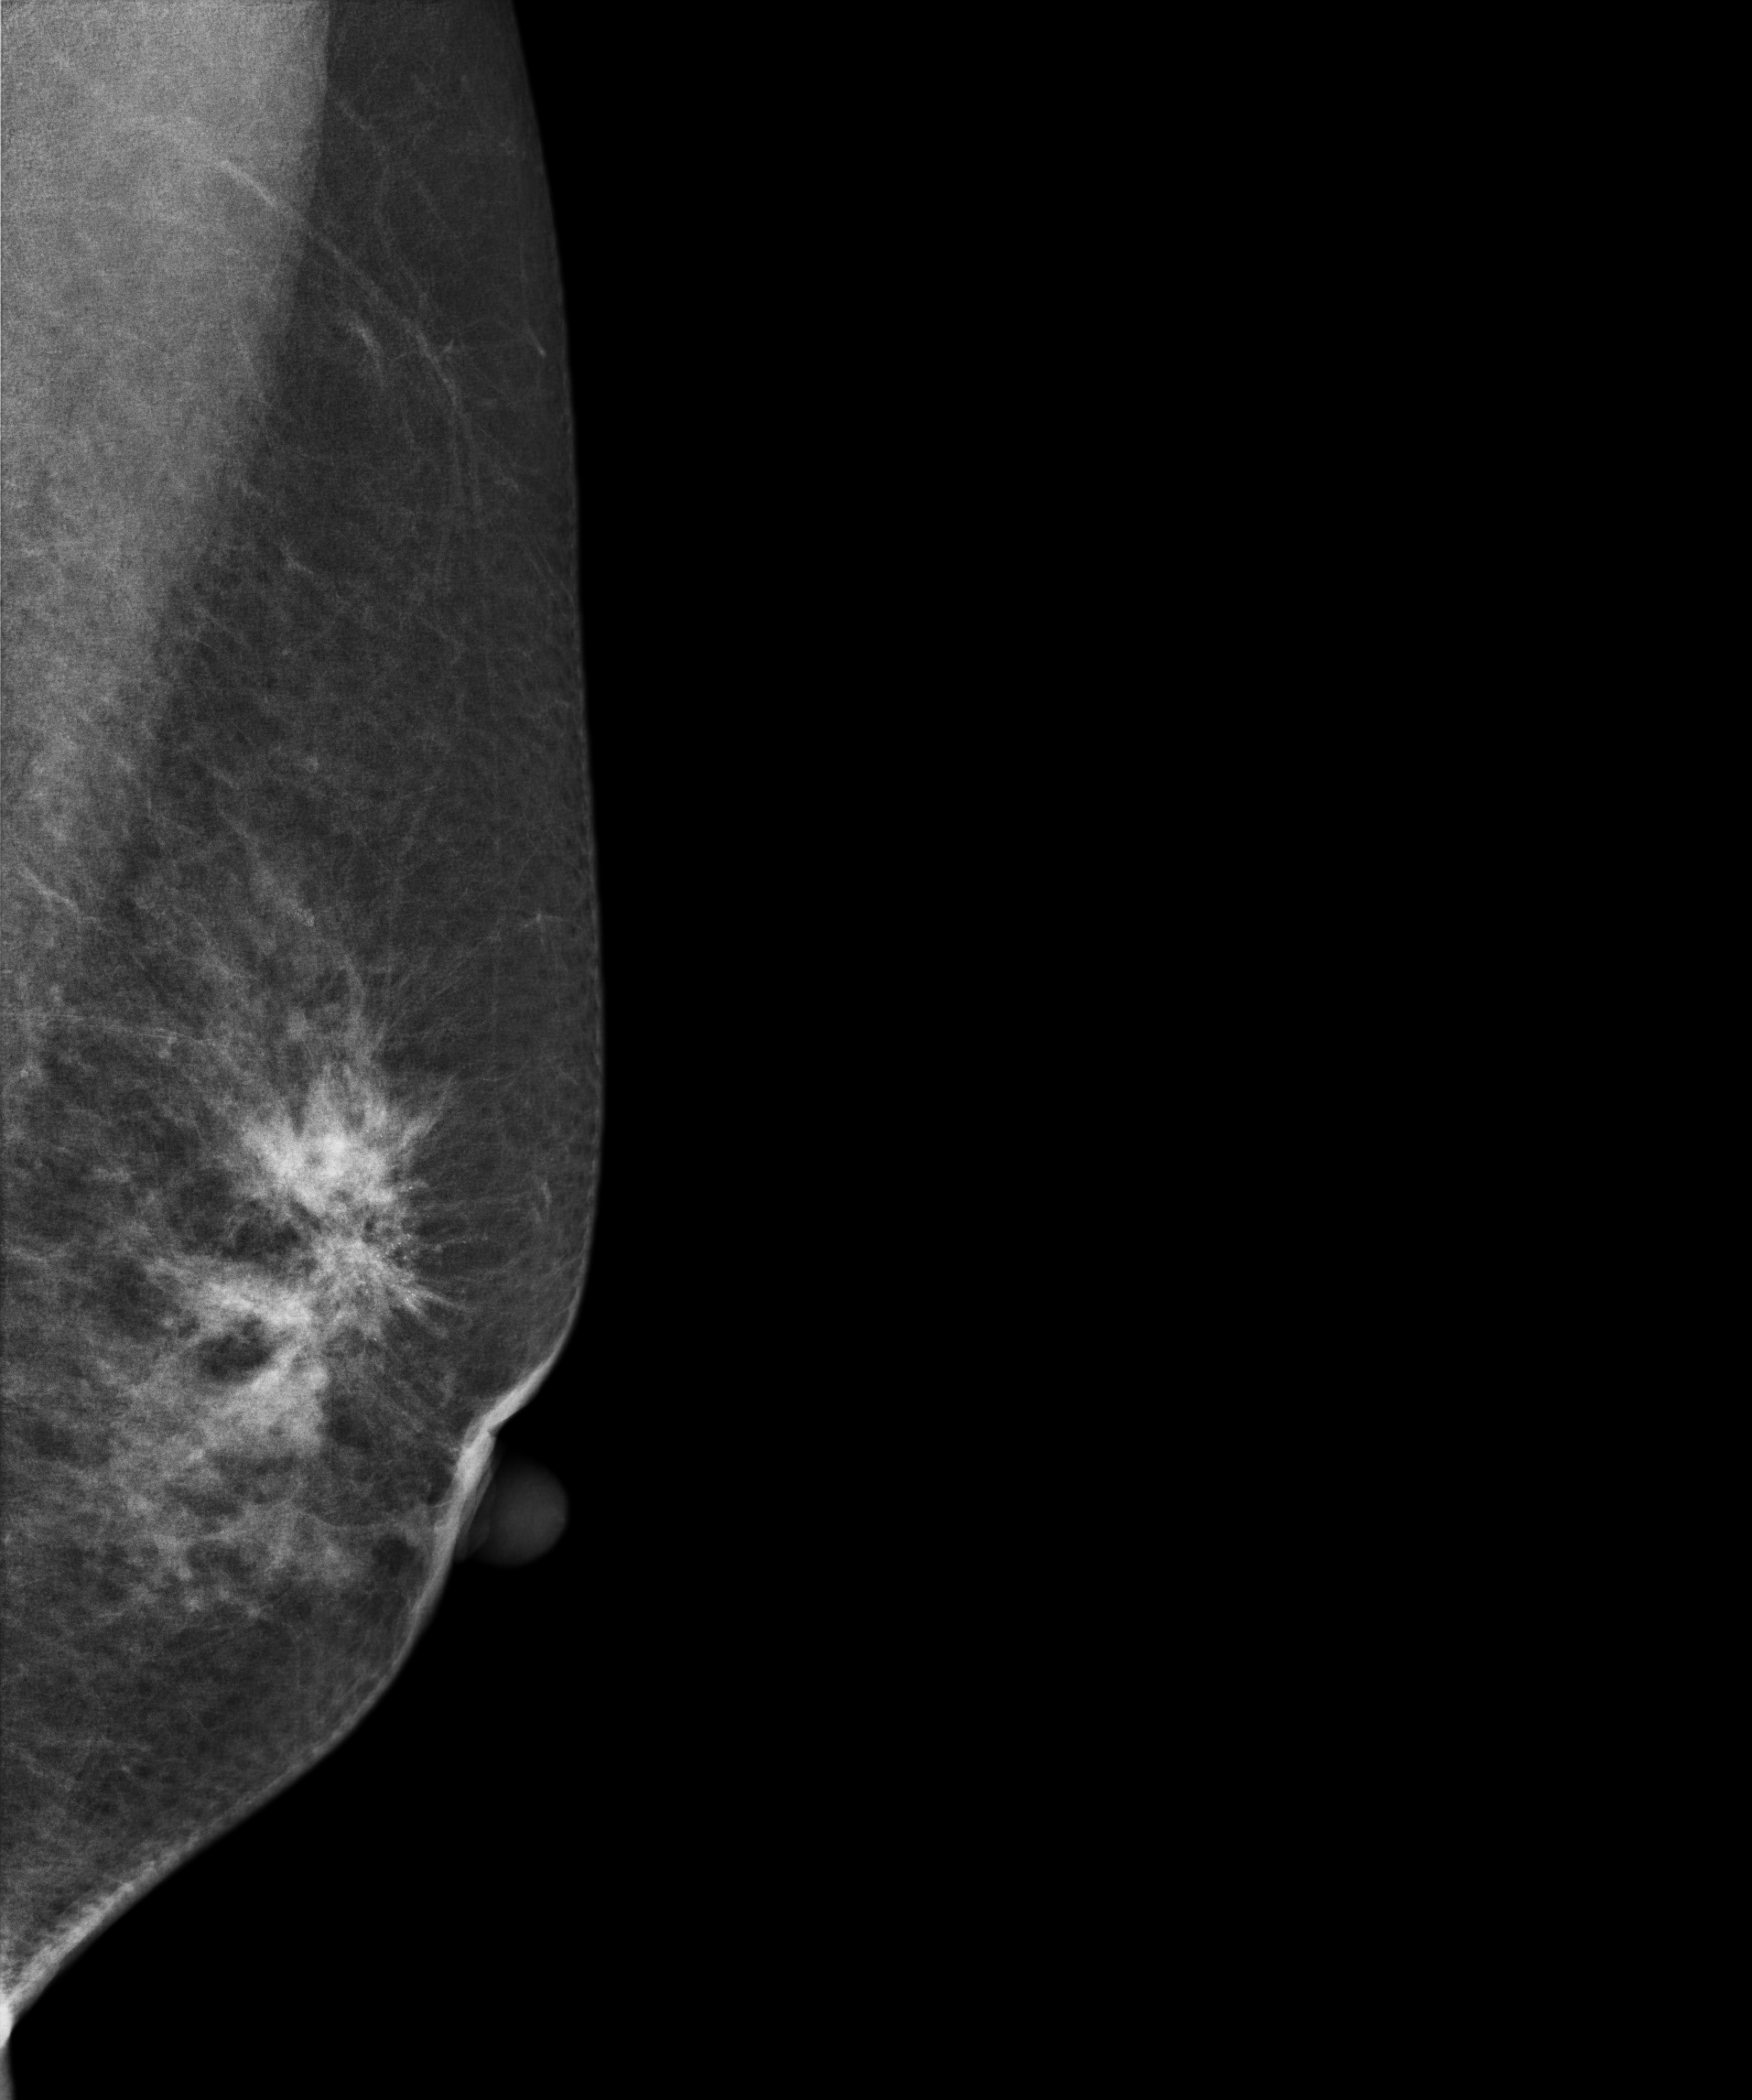
Mammogram, left breast, MLO view. 56-year-old patient.
This breast has calcifications, pathology-confirmed malignant.